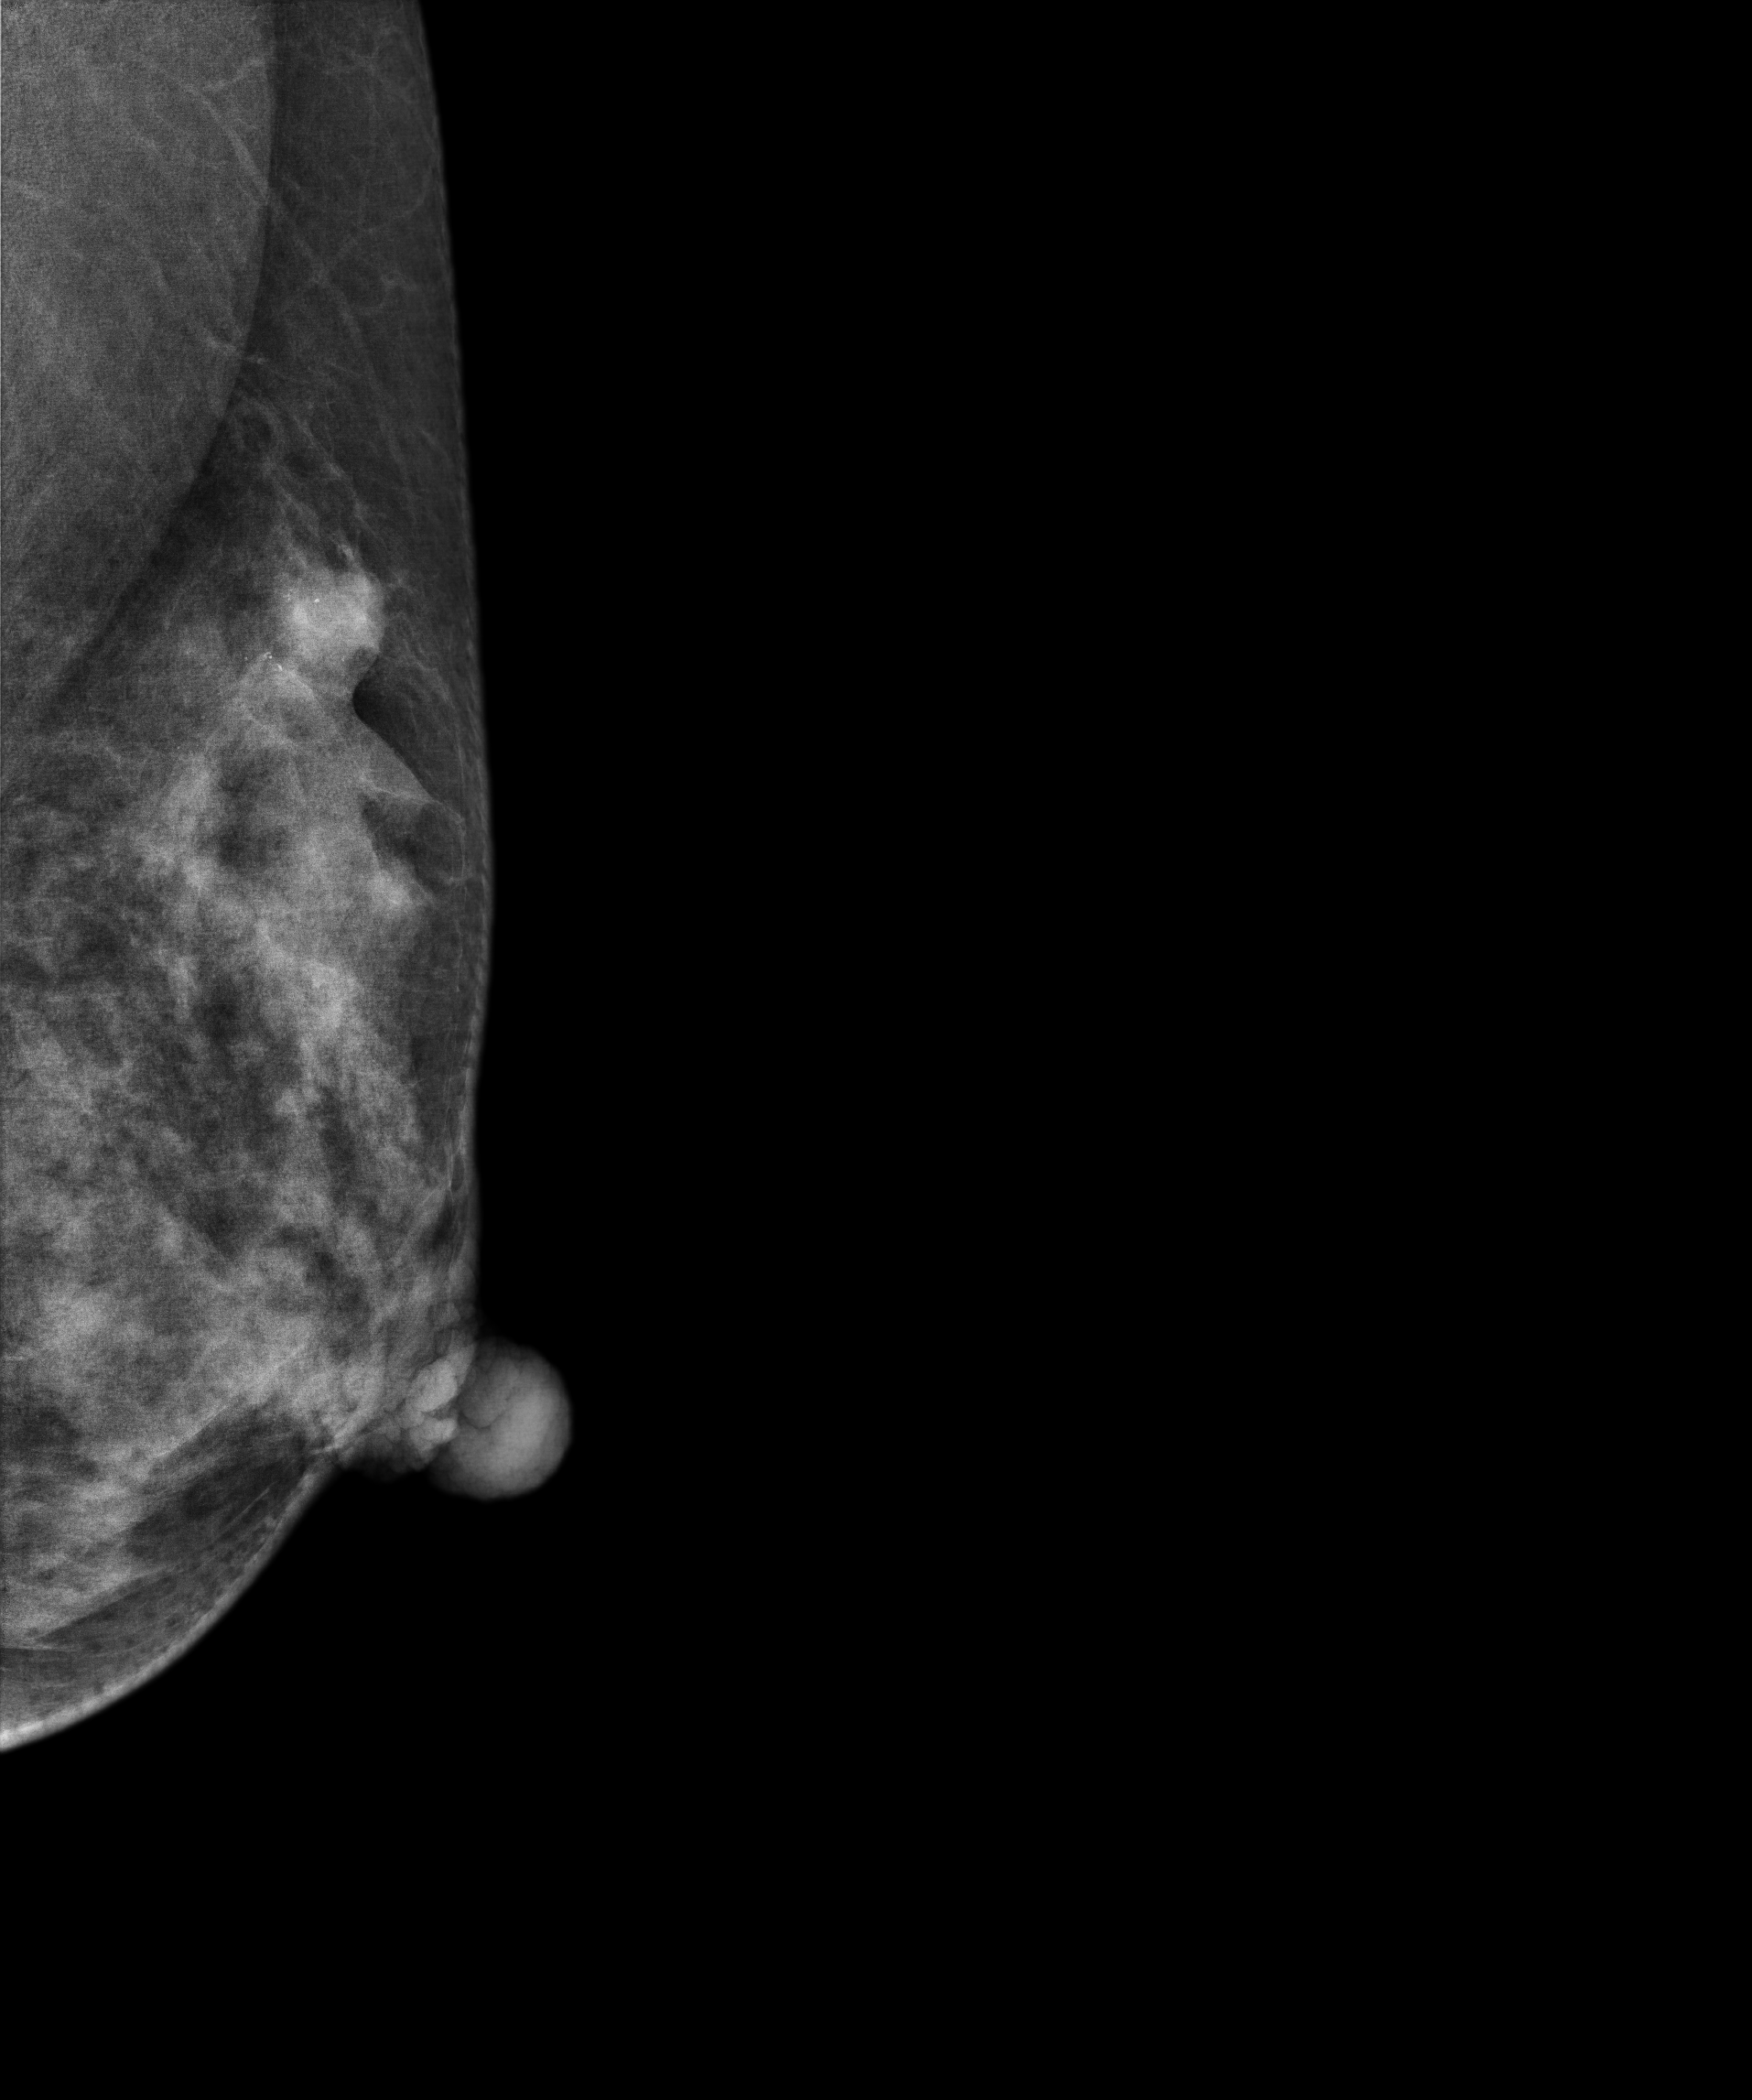
Digital mammography. Left breast, medio-lateral oblique projection. 49-year-old patient.
This breast has a mass and calcifications, pathology-confirmed malignant. Molecular subtype: luminal B.